Right-breast mammogram, MLO. 50-year-old patient.
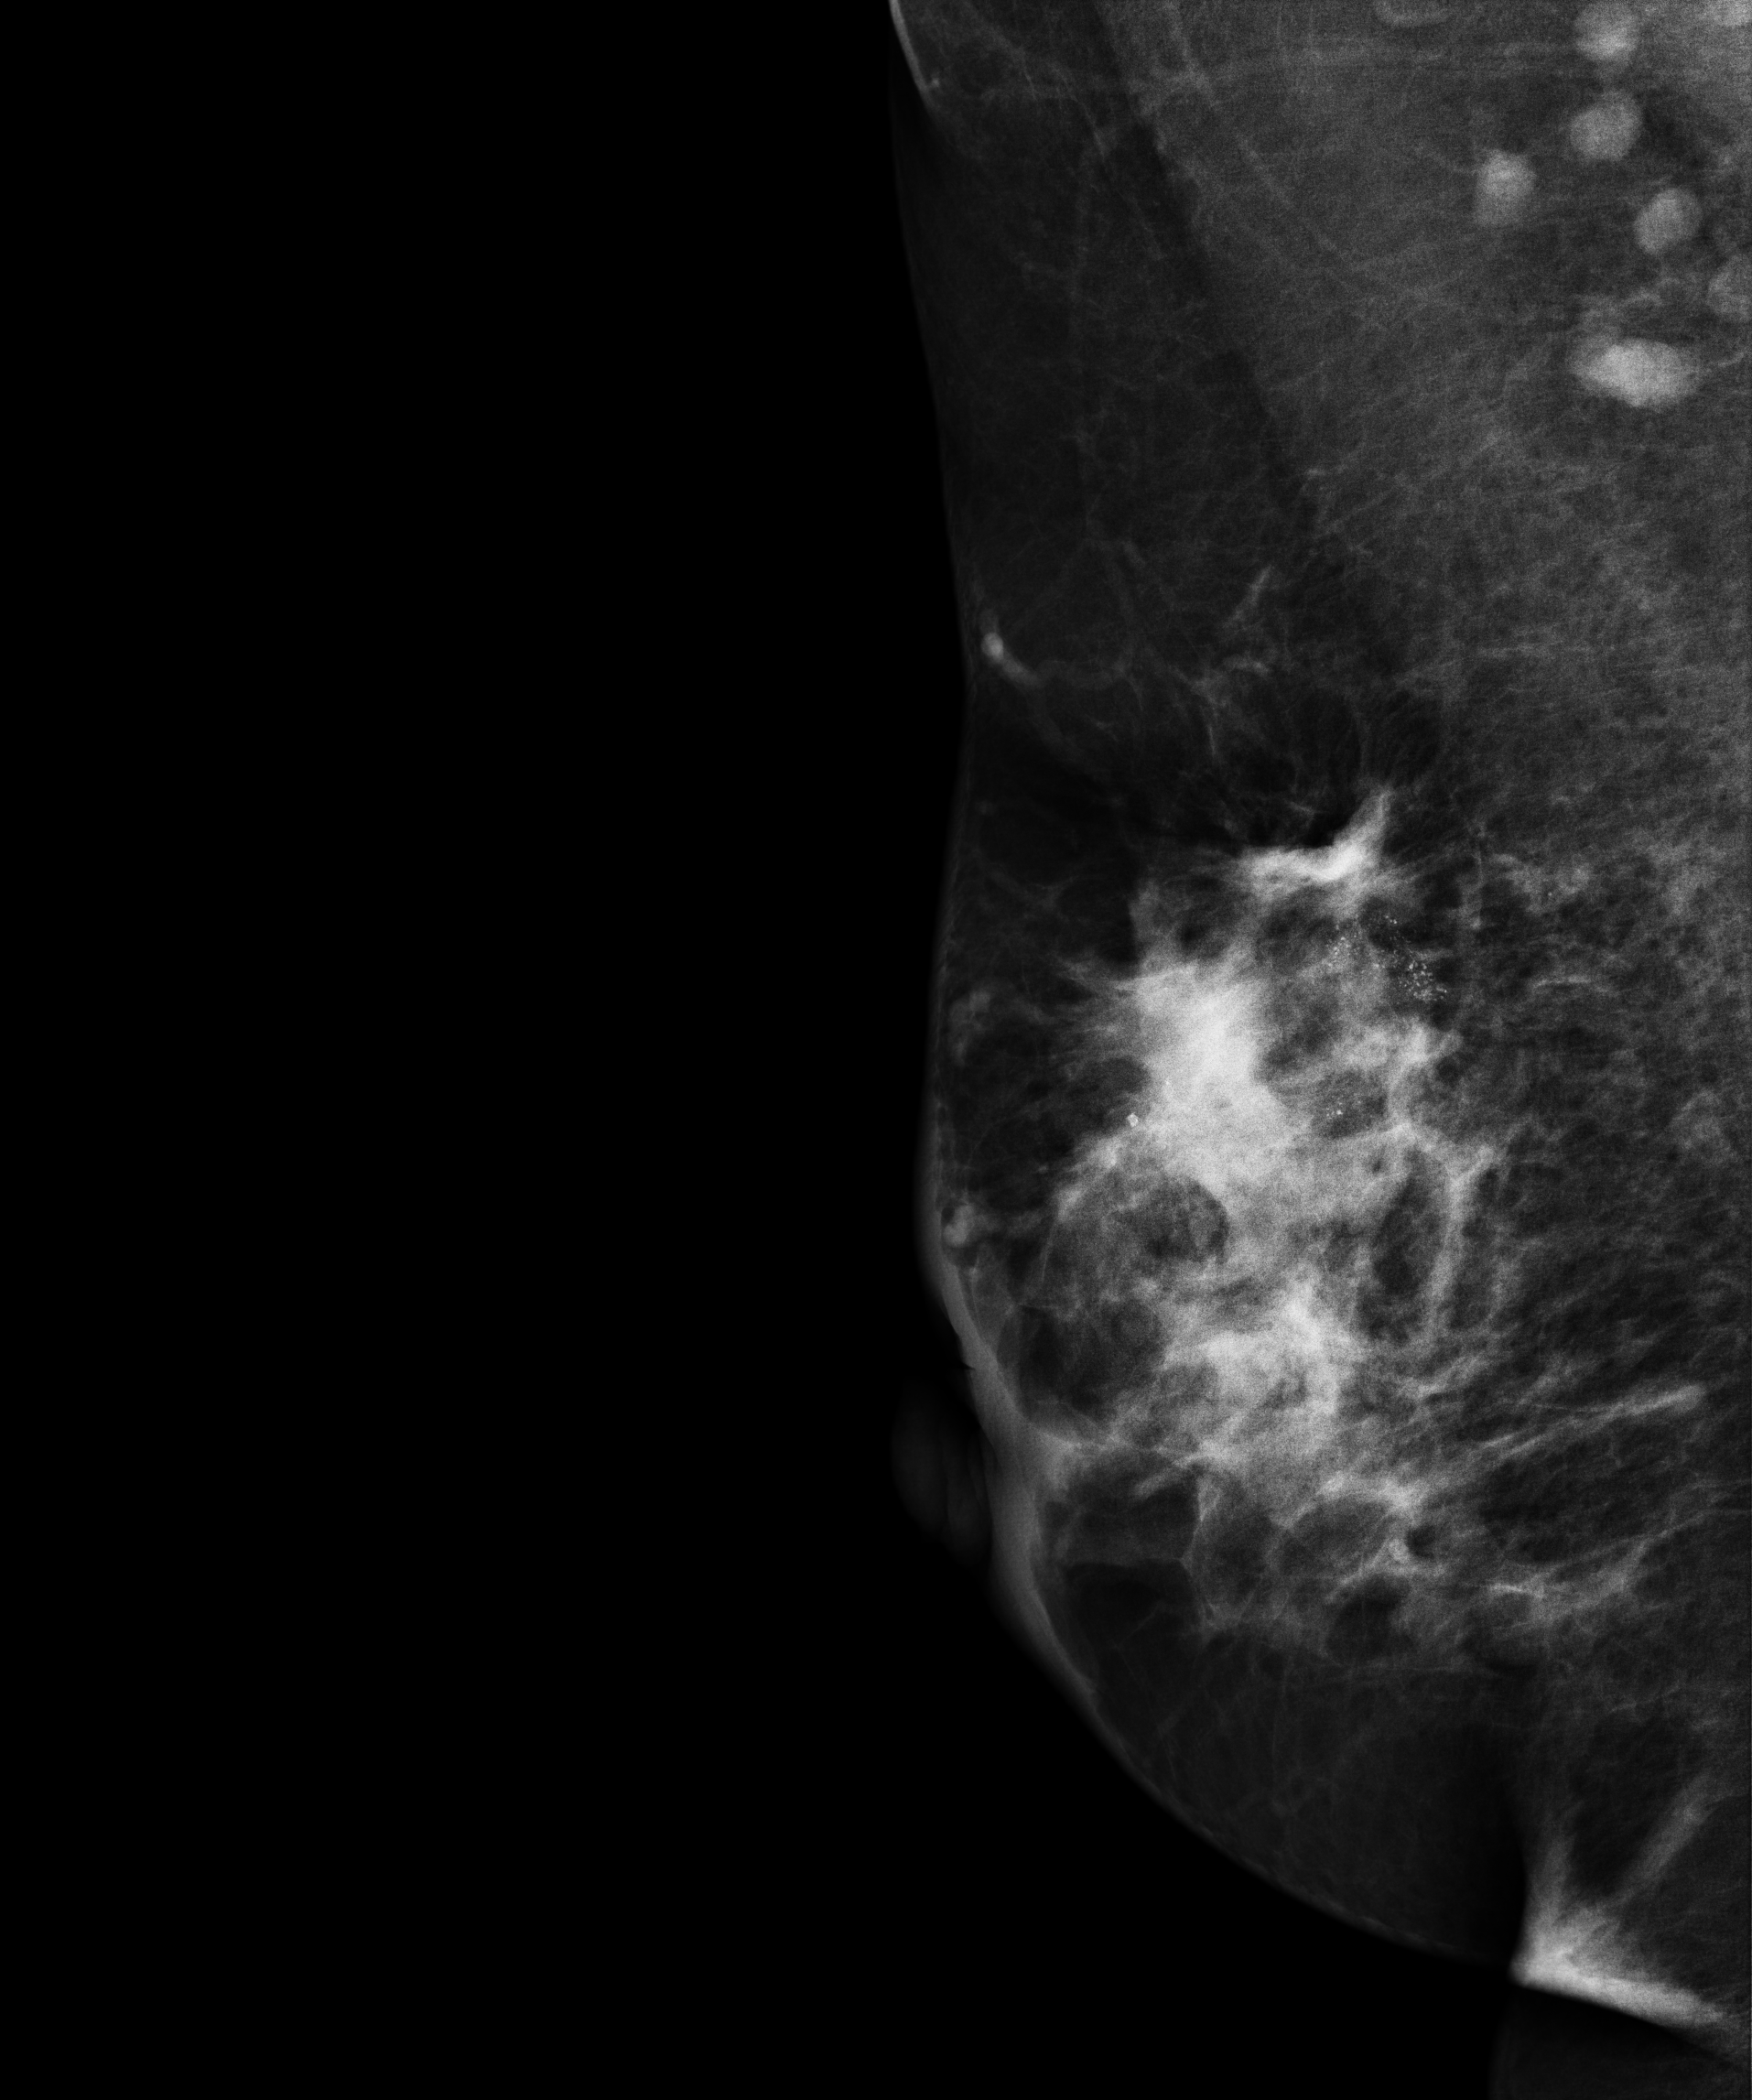
This breast has a mass and calcifications, pathology-confirmed malignant. Molecular subtype: luminal A.